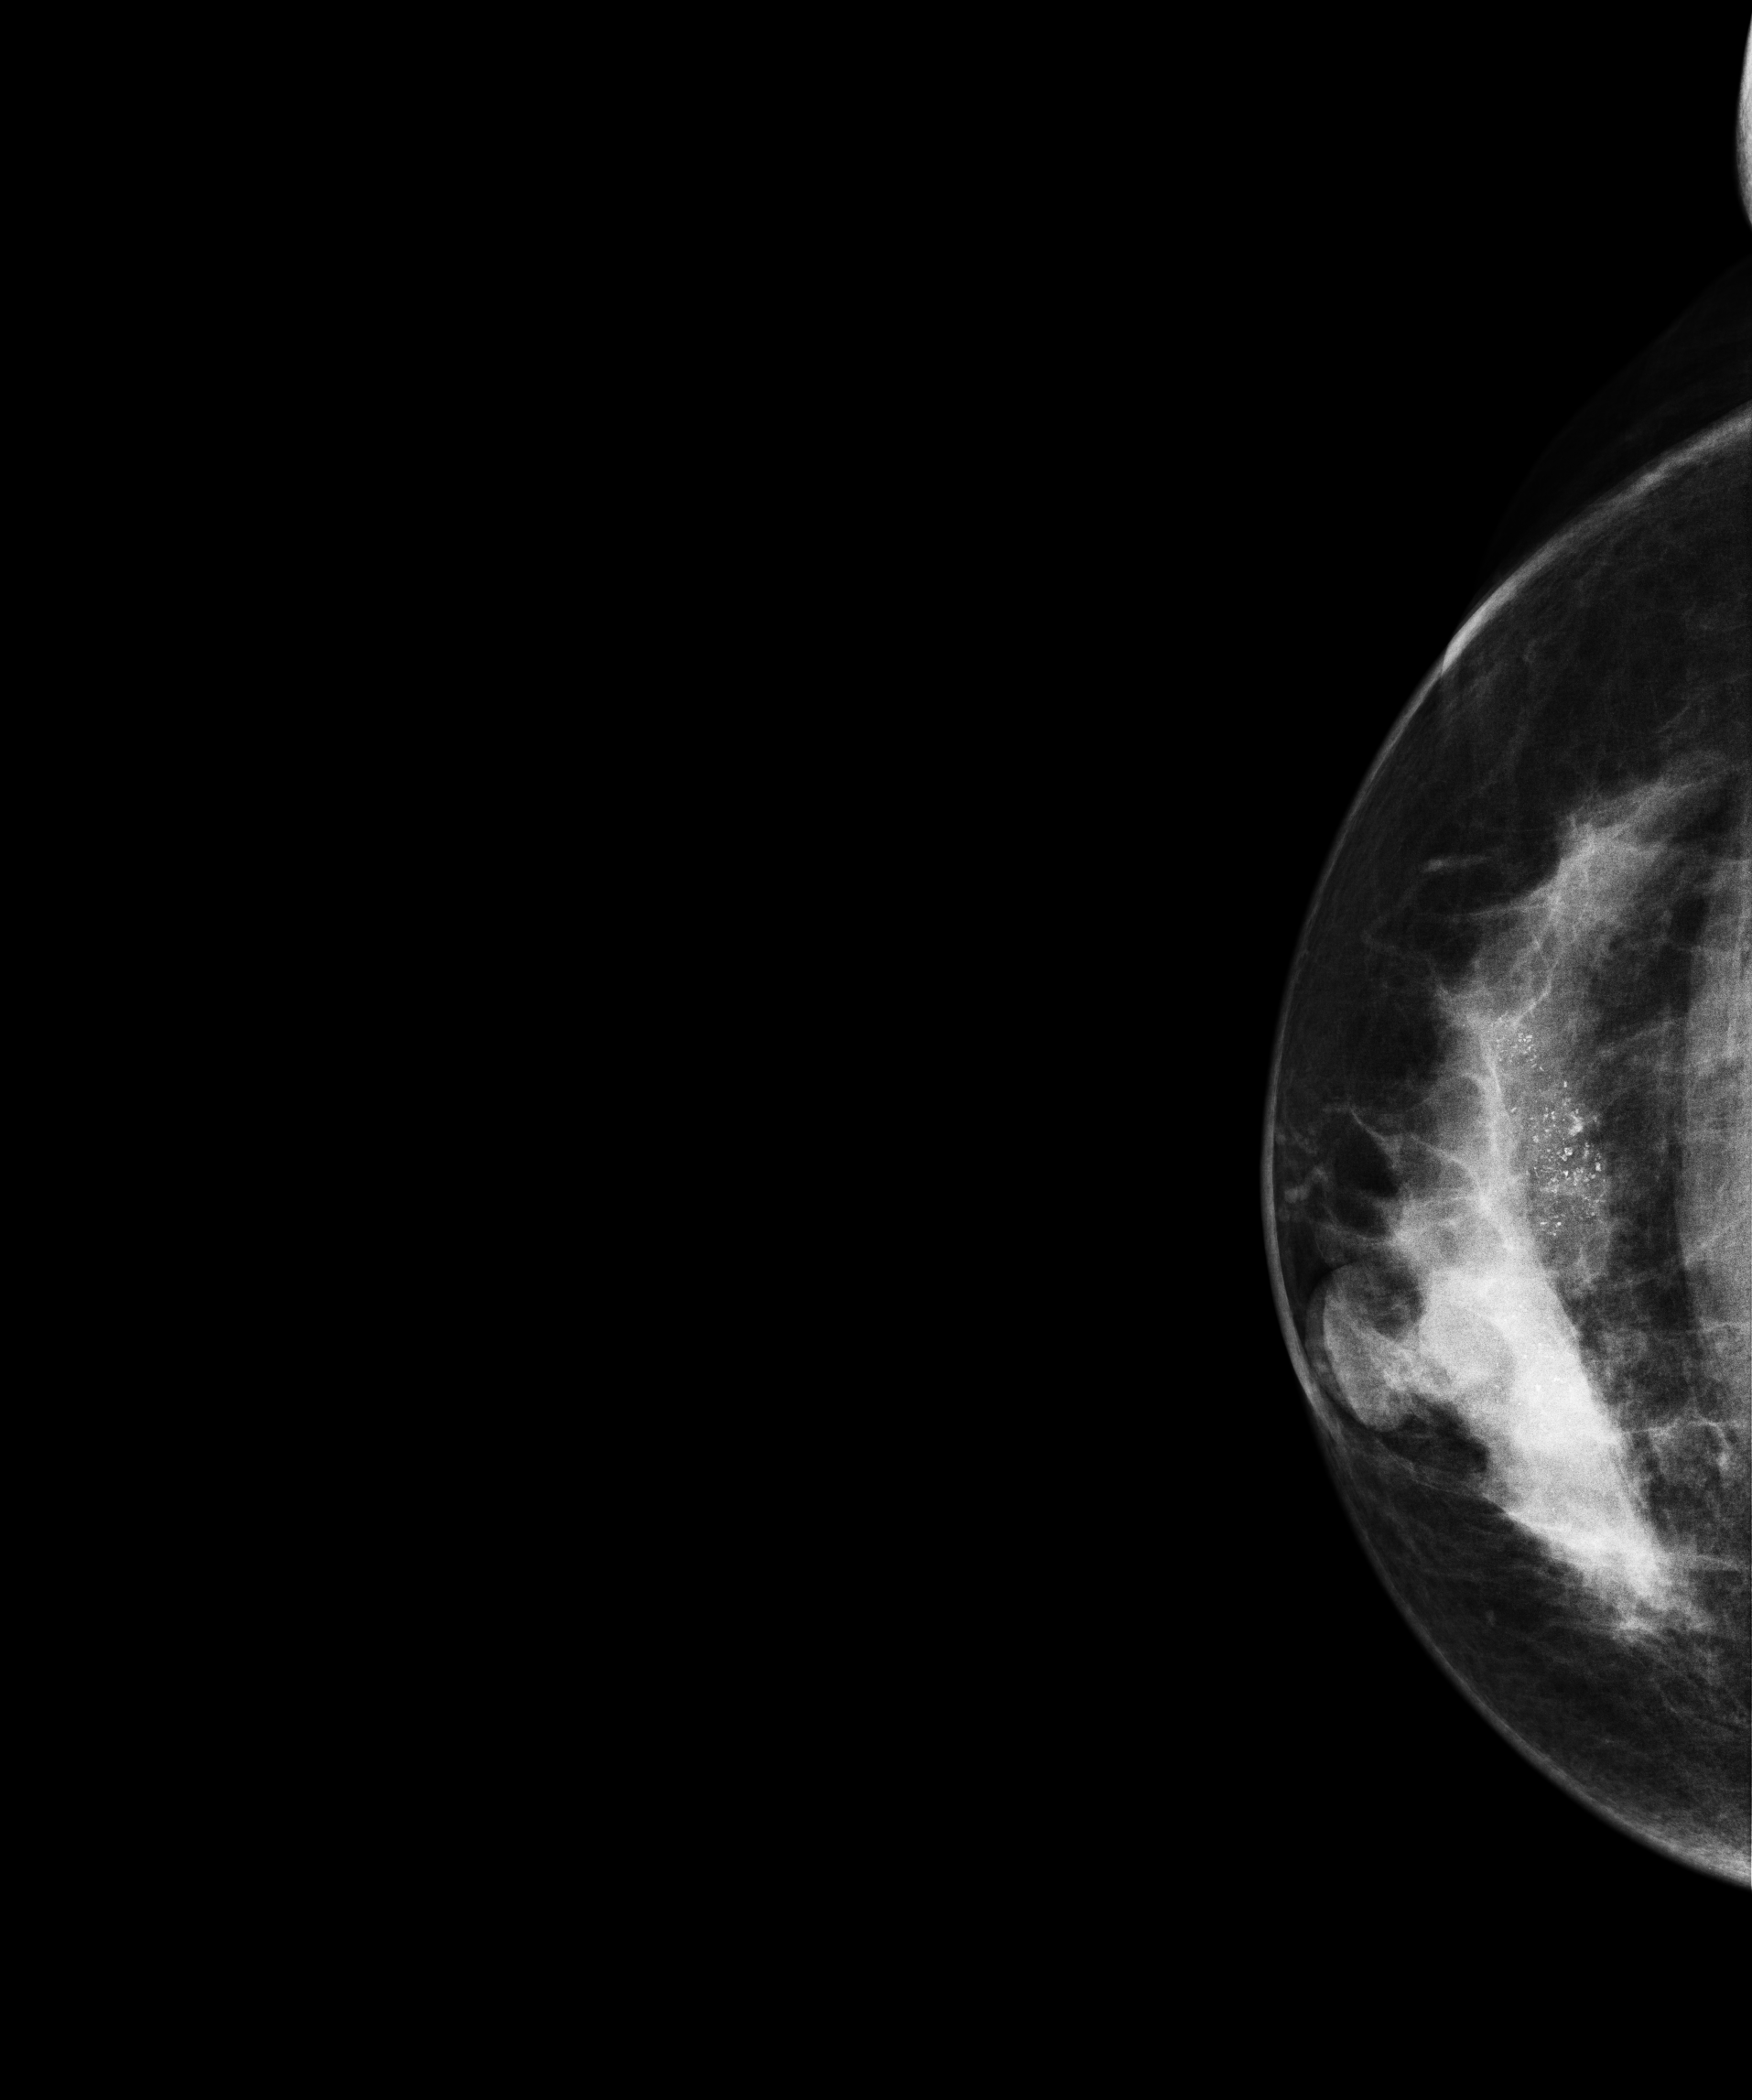
Right-breast mammogram, cranio-caudal. 51 y/o patient.
This breast has a mass and calcifications, pathology-confirmed malignant.